Digital mammography. Left breast, cranio-caudal projection. Patient age 45.
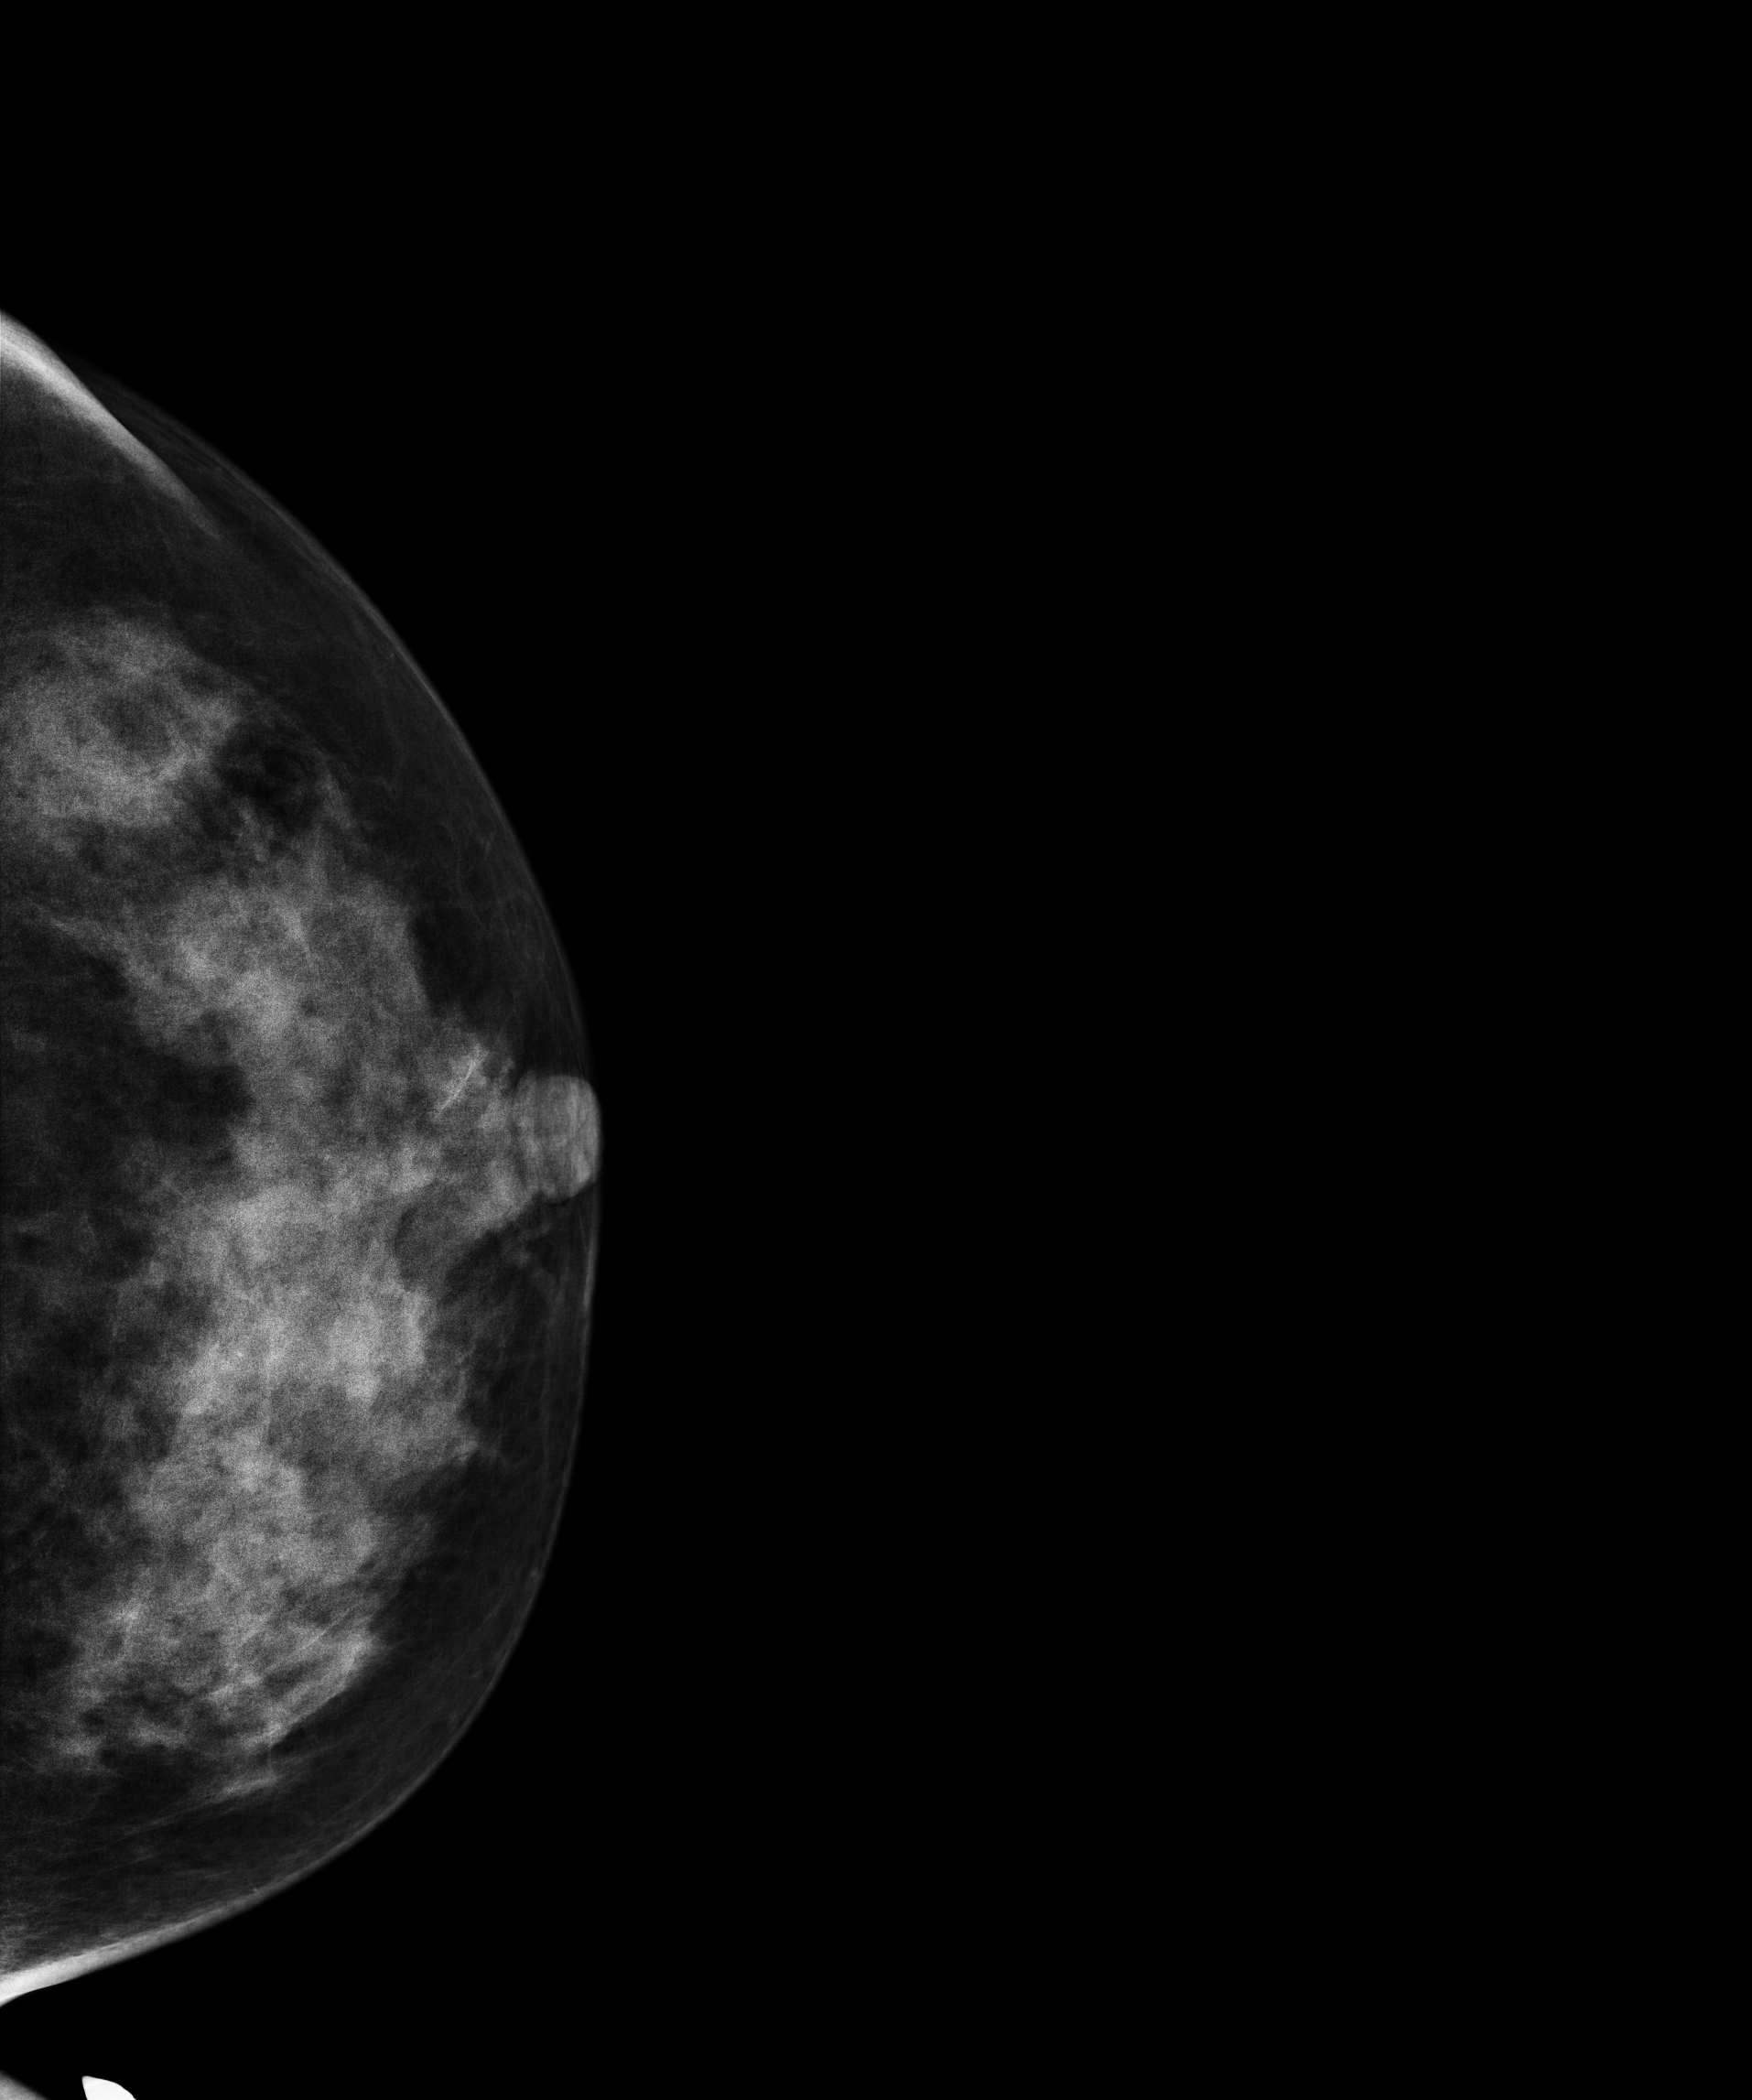
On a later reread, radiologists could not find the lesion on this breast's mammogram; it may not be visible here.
This breast has a mass, histologically confirmed benign.